Mammogram, right breast, medio-lateral oblique view. Patient age 32.
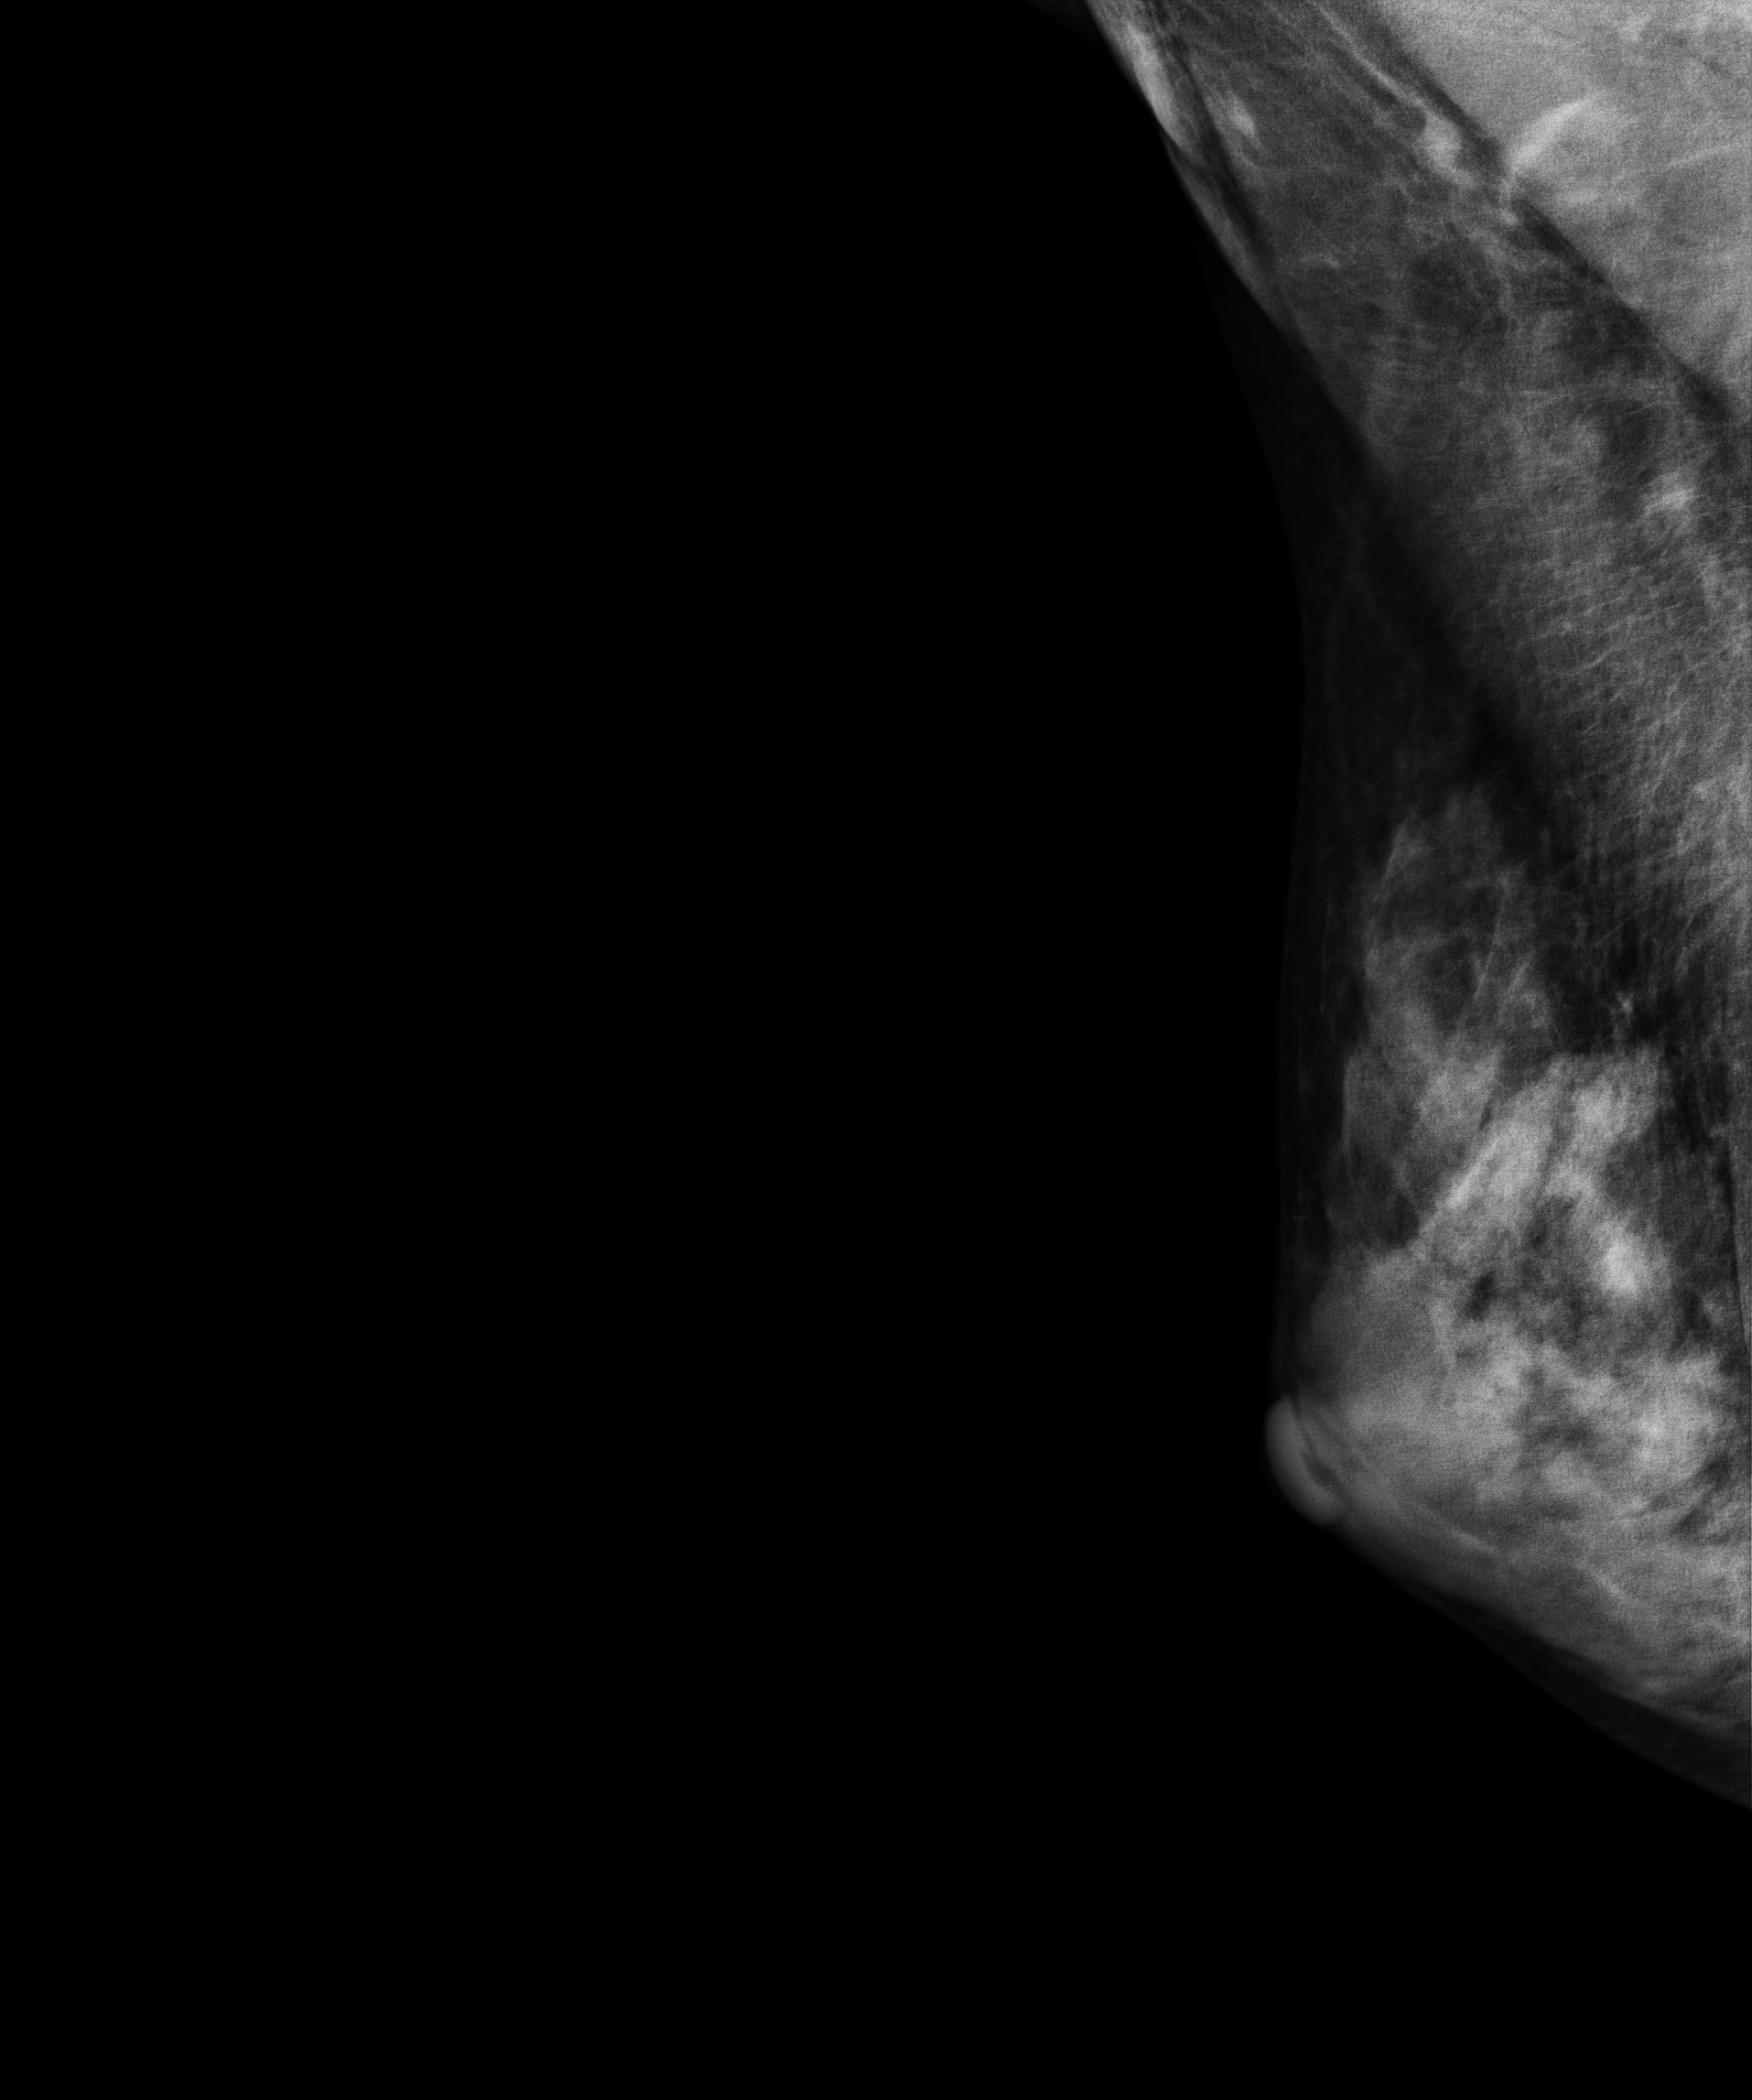
This breast has a mass, biopsy-proven malignant.